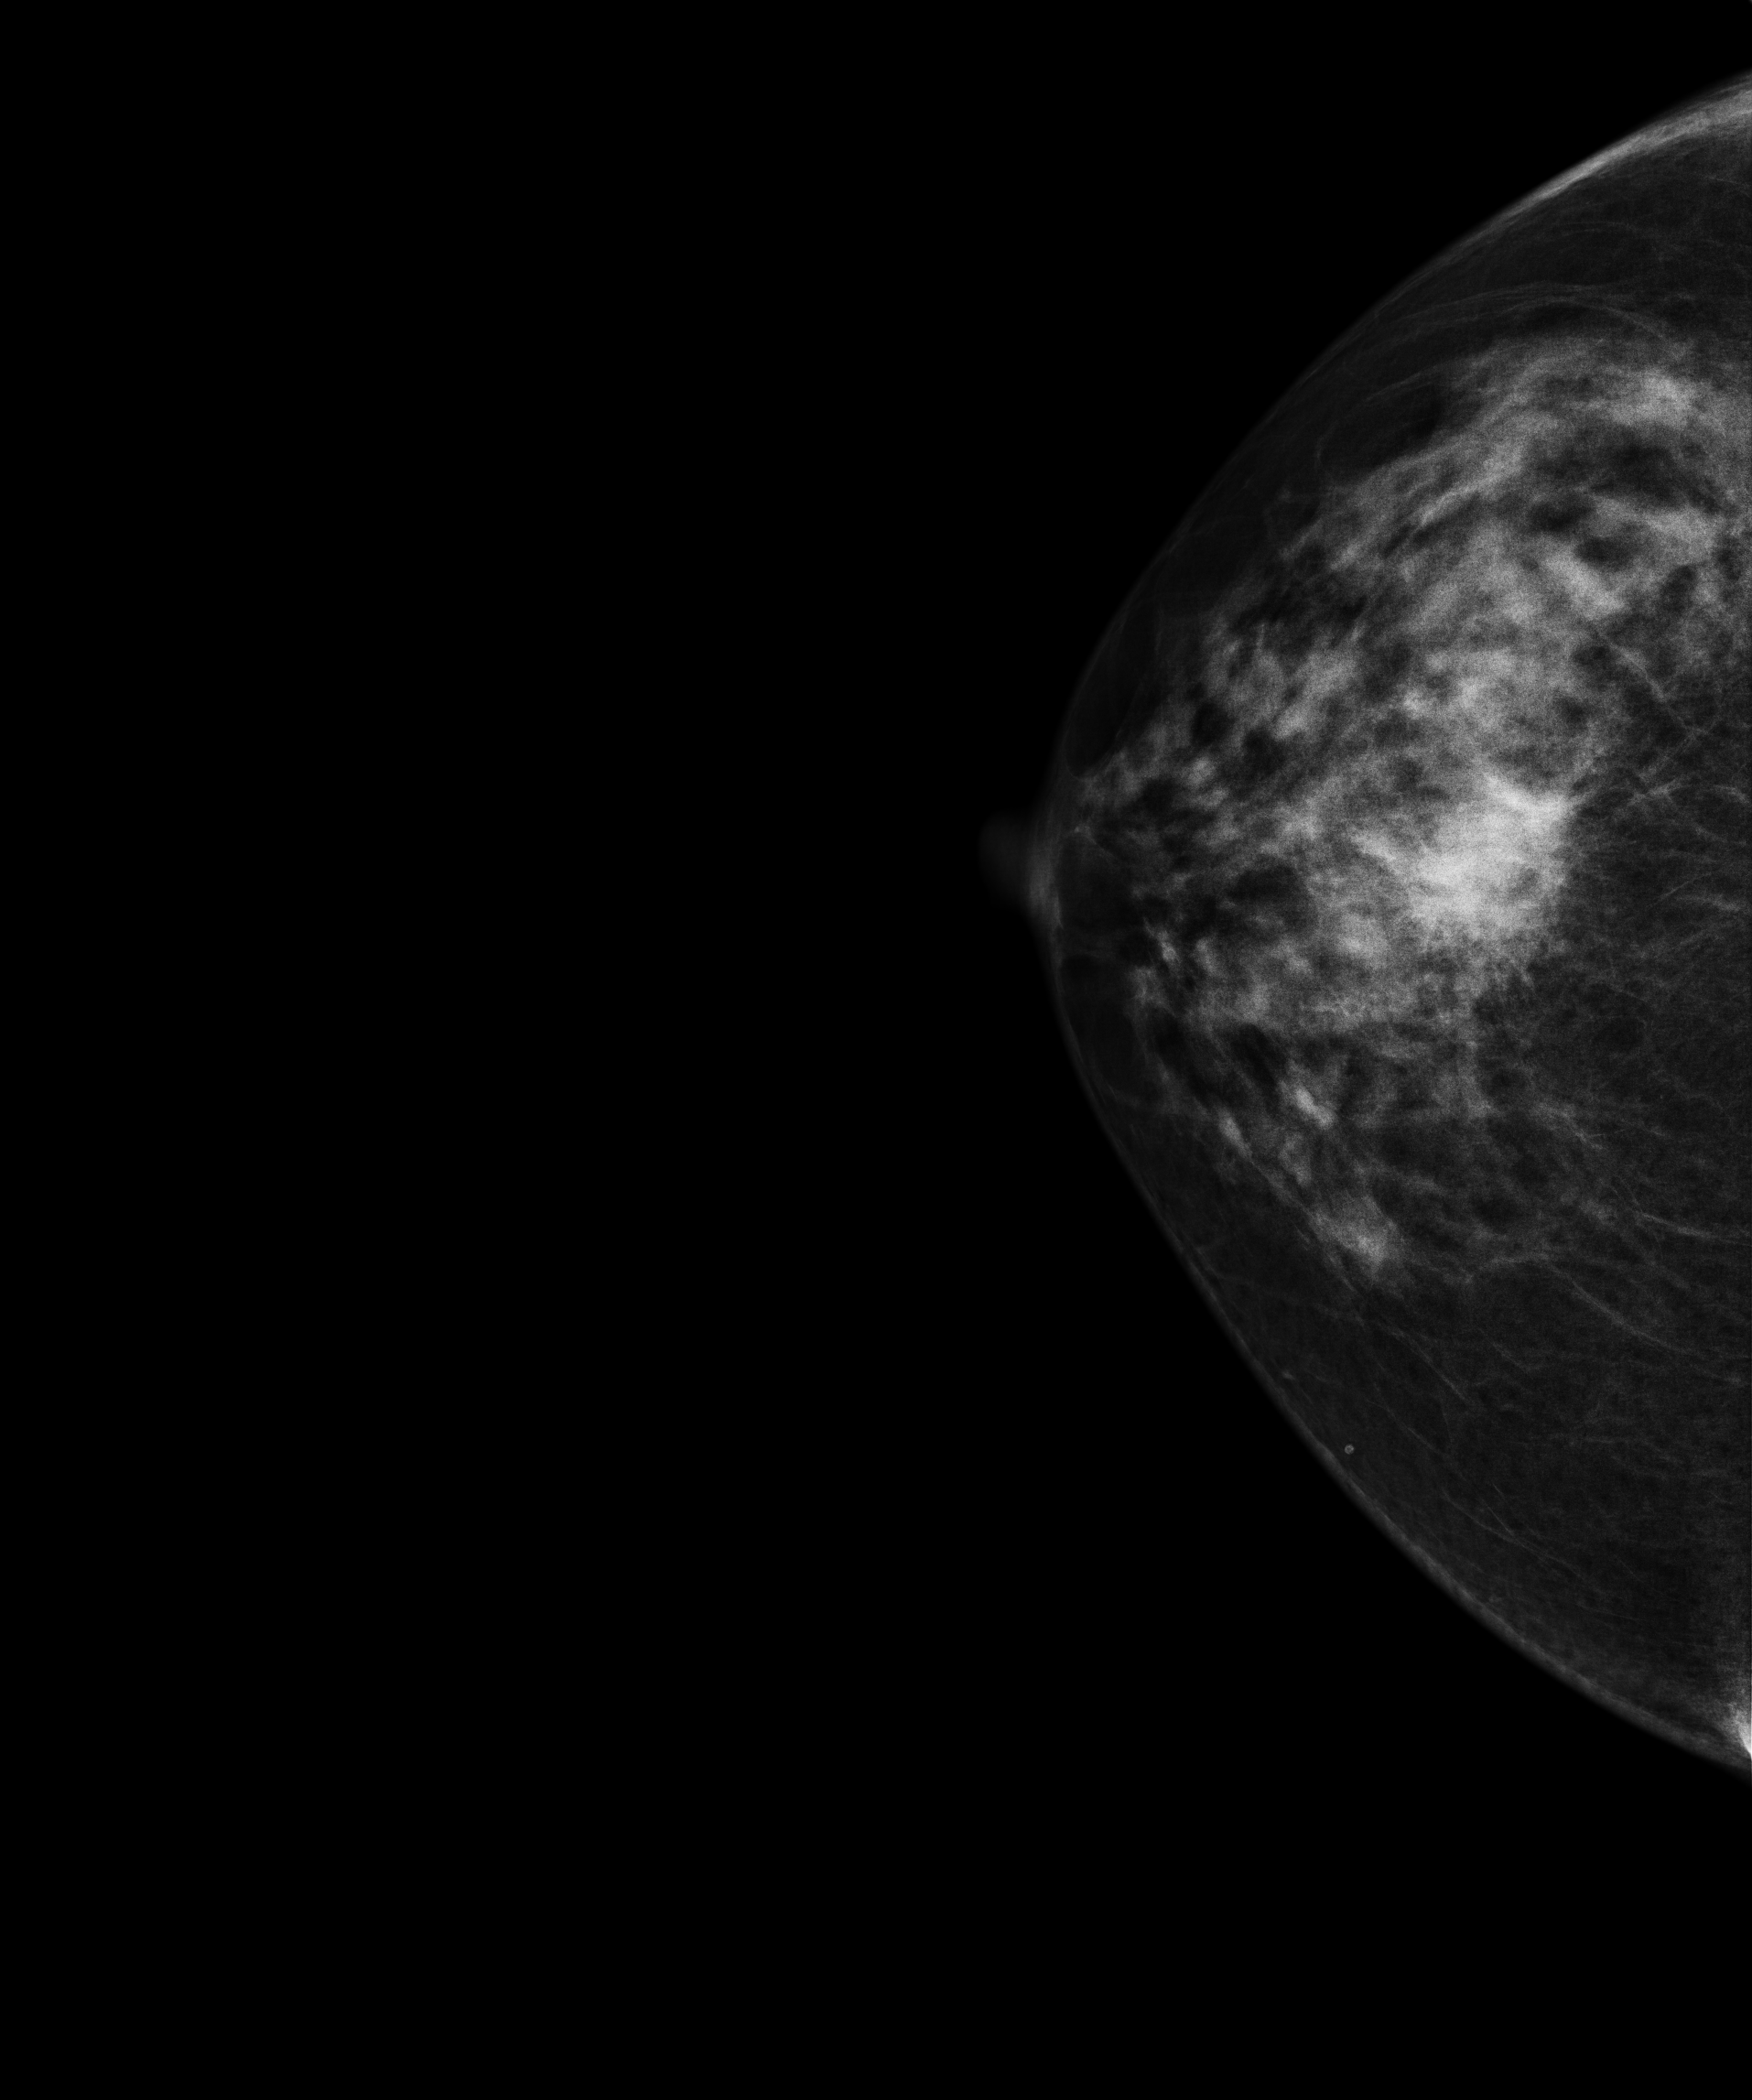
Digital mammography. Right breast, CC projection. 60 y/o patient.
This breast has a mass, histologically confirmed malignant.